Medio-lateral oblique mammogram of the left breast. 39 y/o patient.
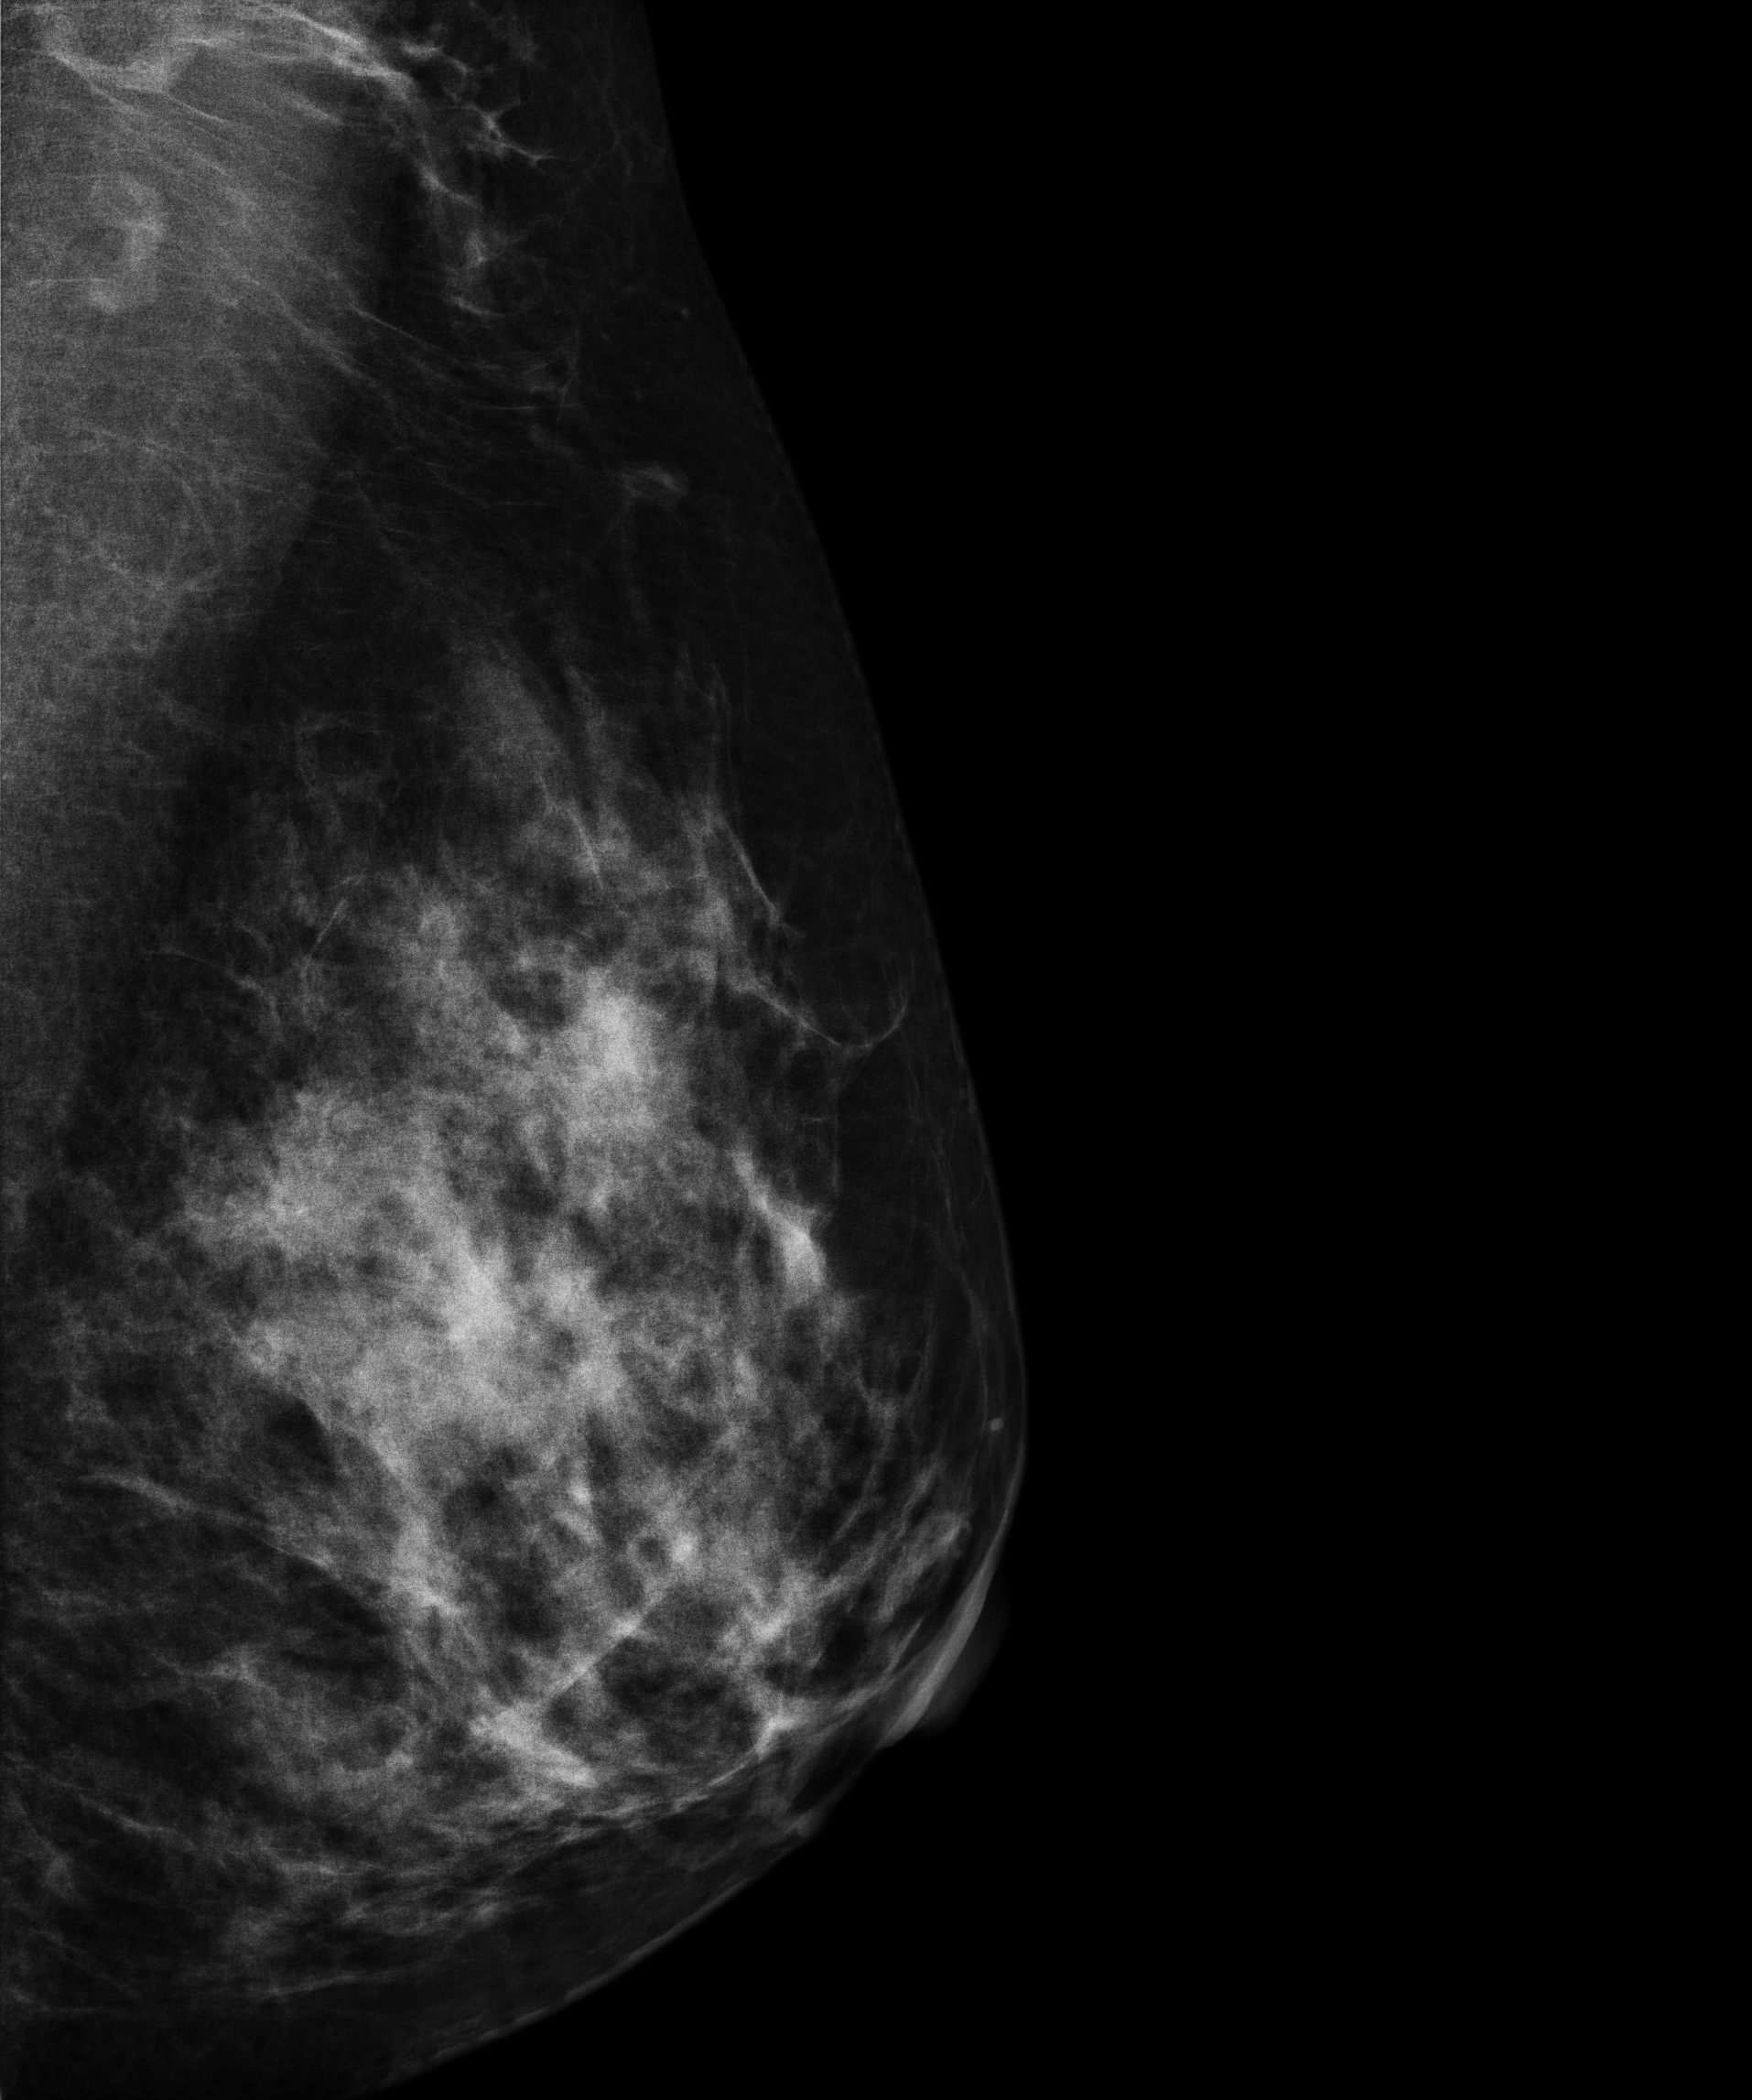
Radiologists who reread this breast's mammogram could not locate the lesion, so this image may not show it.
This breast has a mass, biopsy-confirmed malignant.